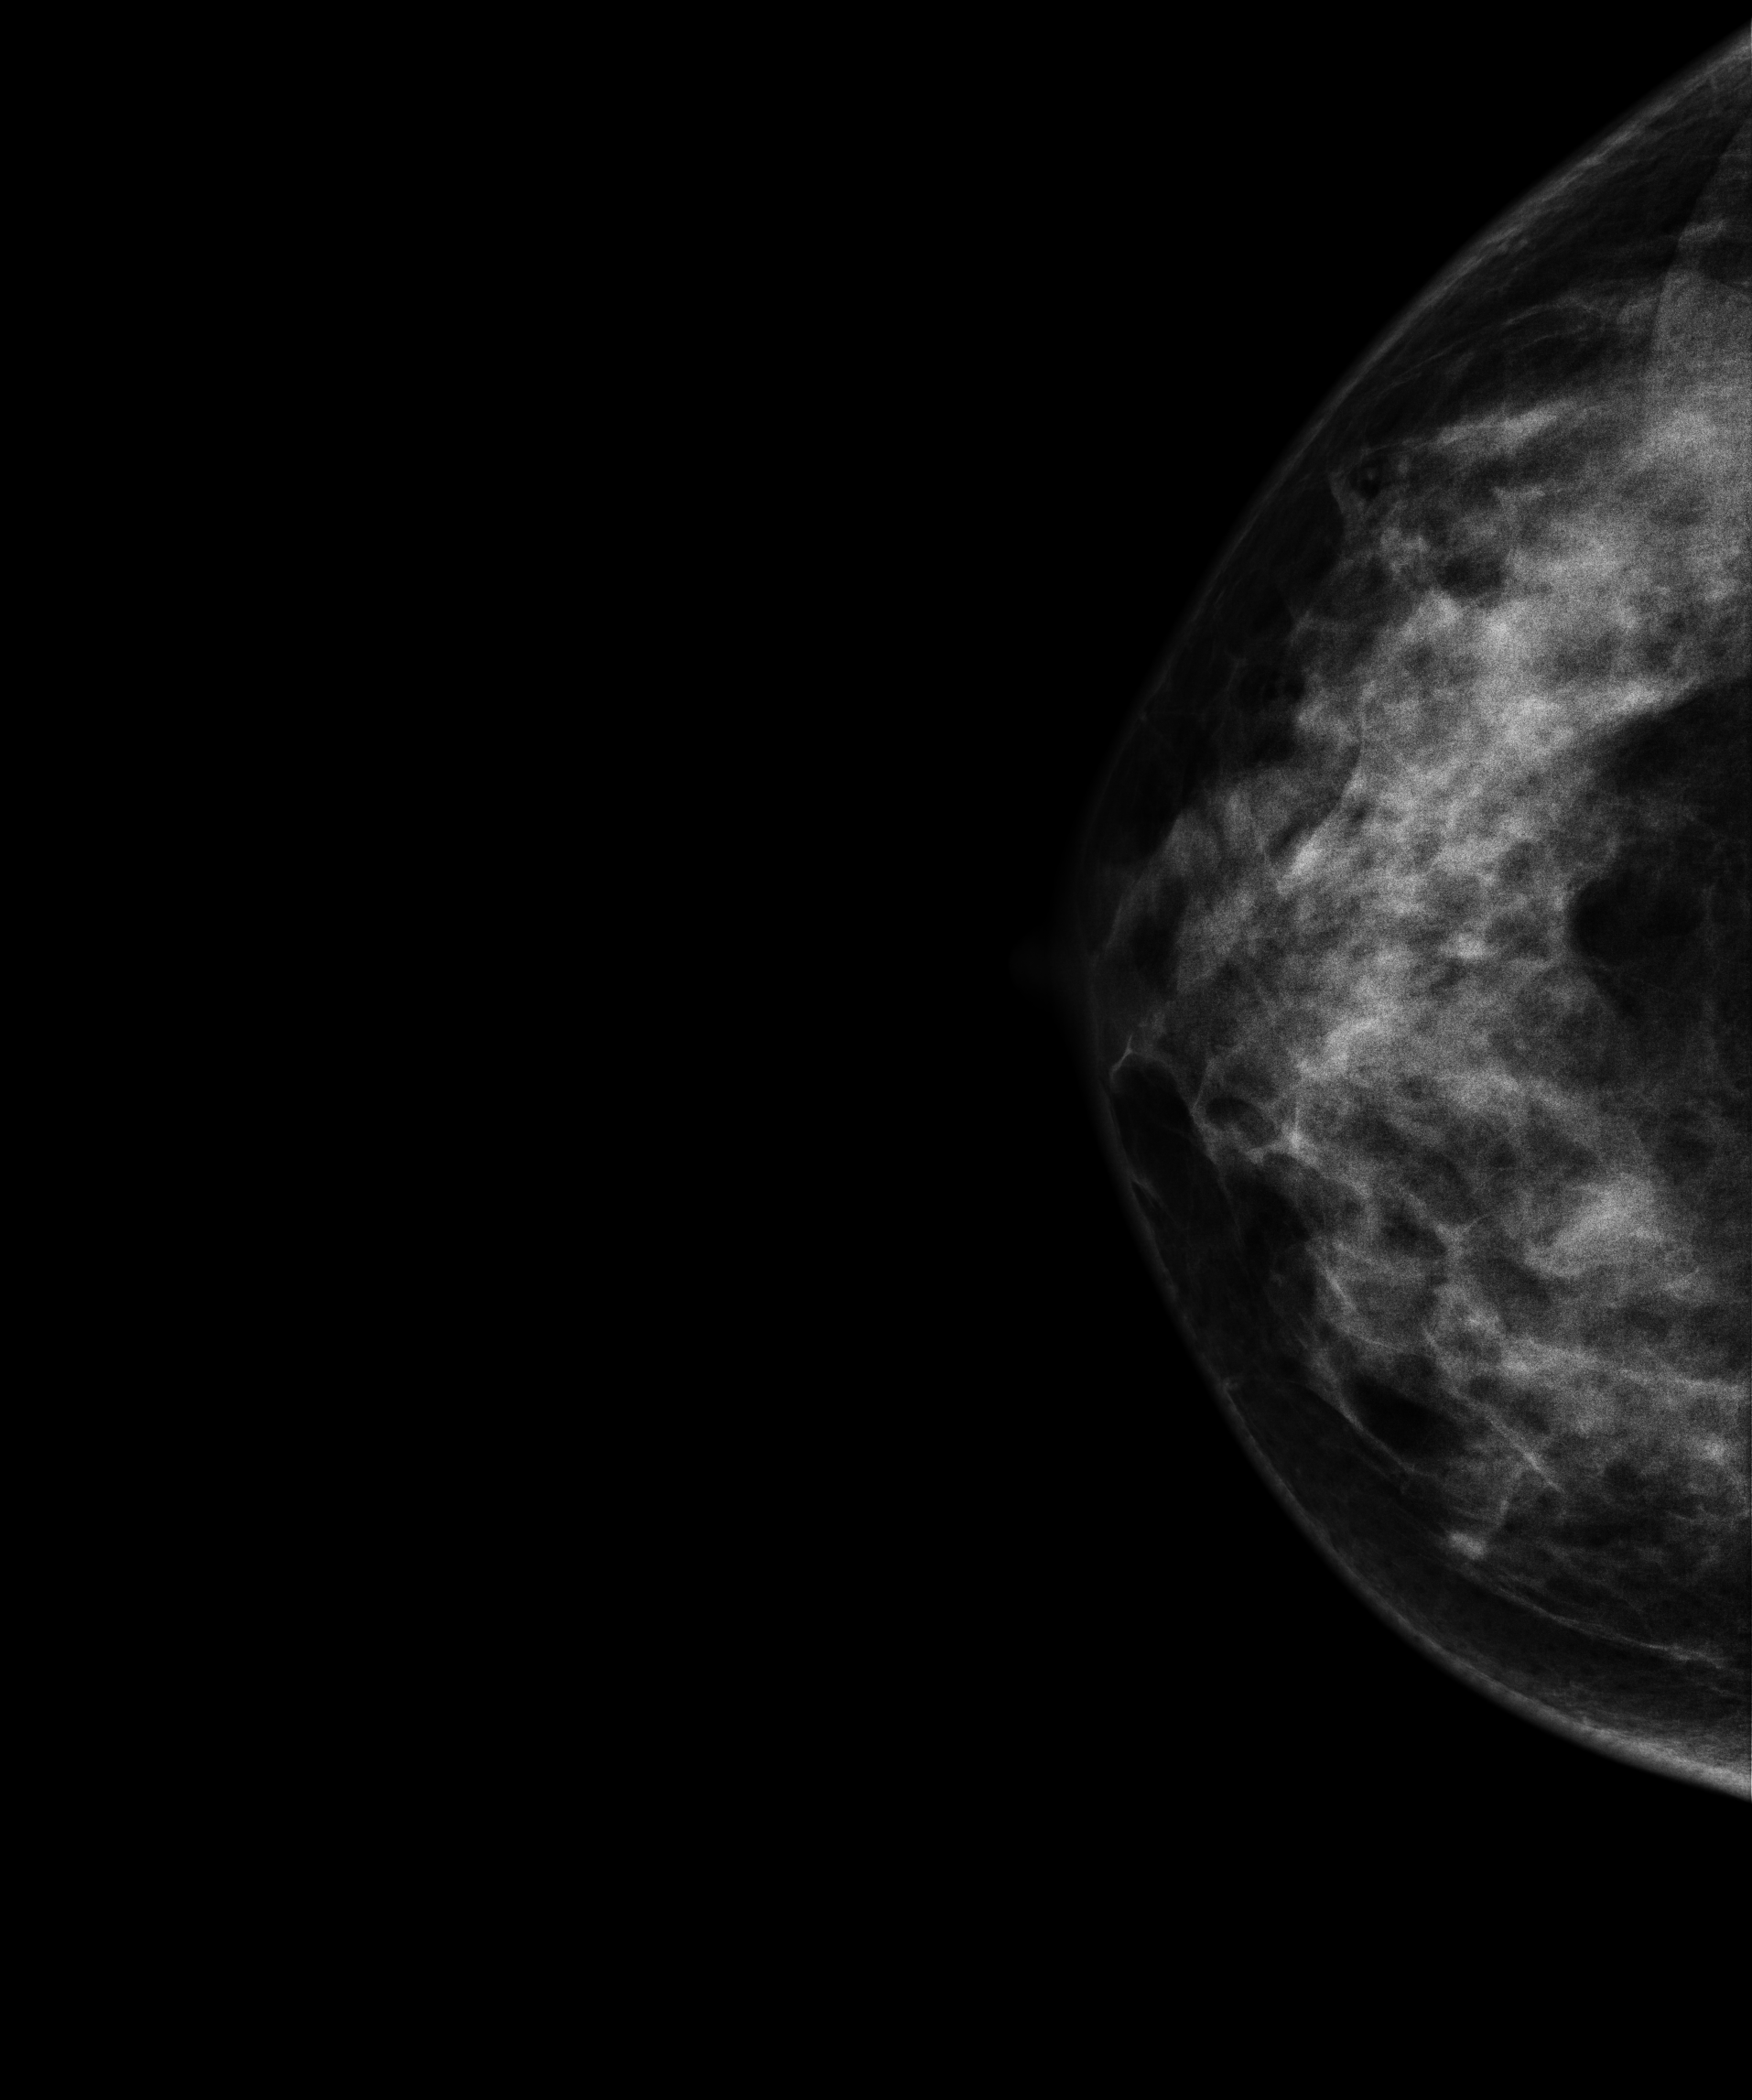
Digital mammography. Right breast, CC projection. Patient age 41.
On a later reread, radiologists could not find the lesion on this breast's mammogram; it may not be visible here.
This breast has a mass, biopsy-proven benign.